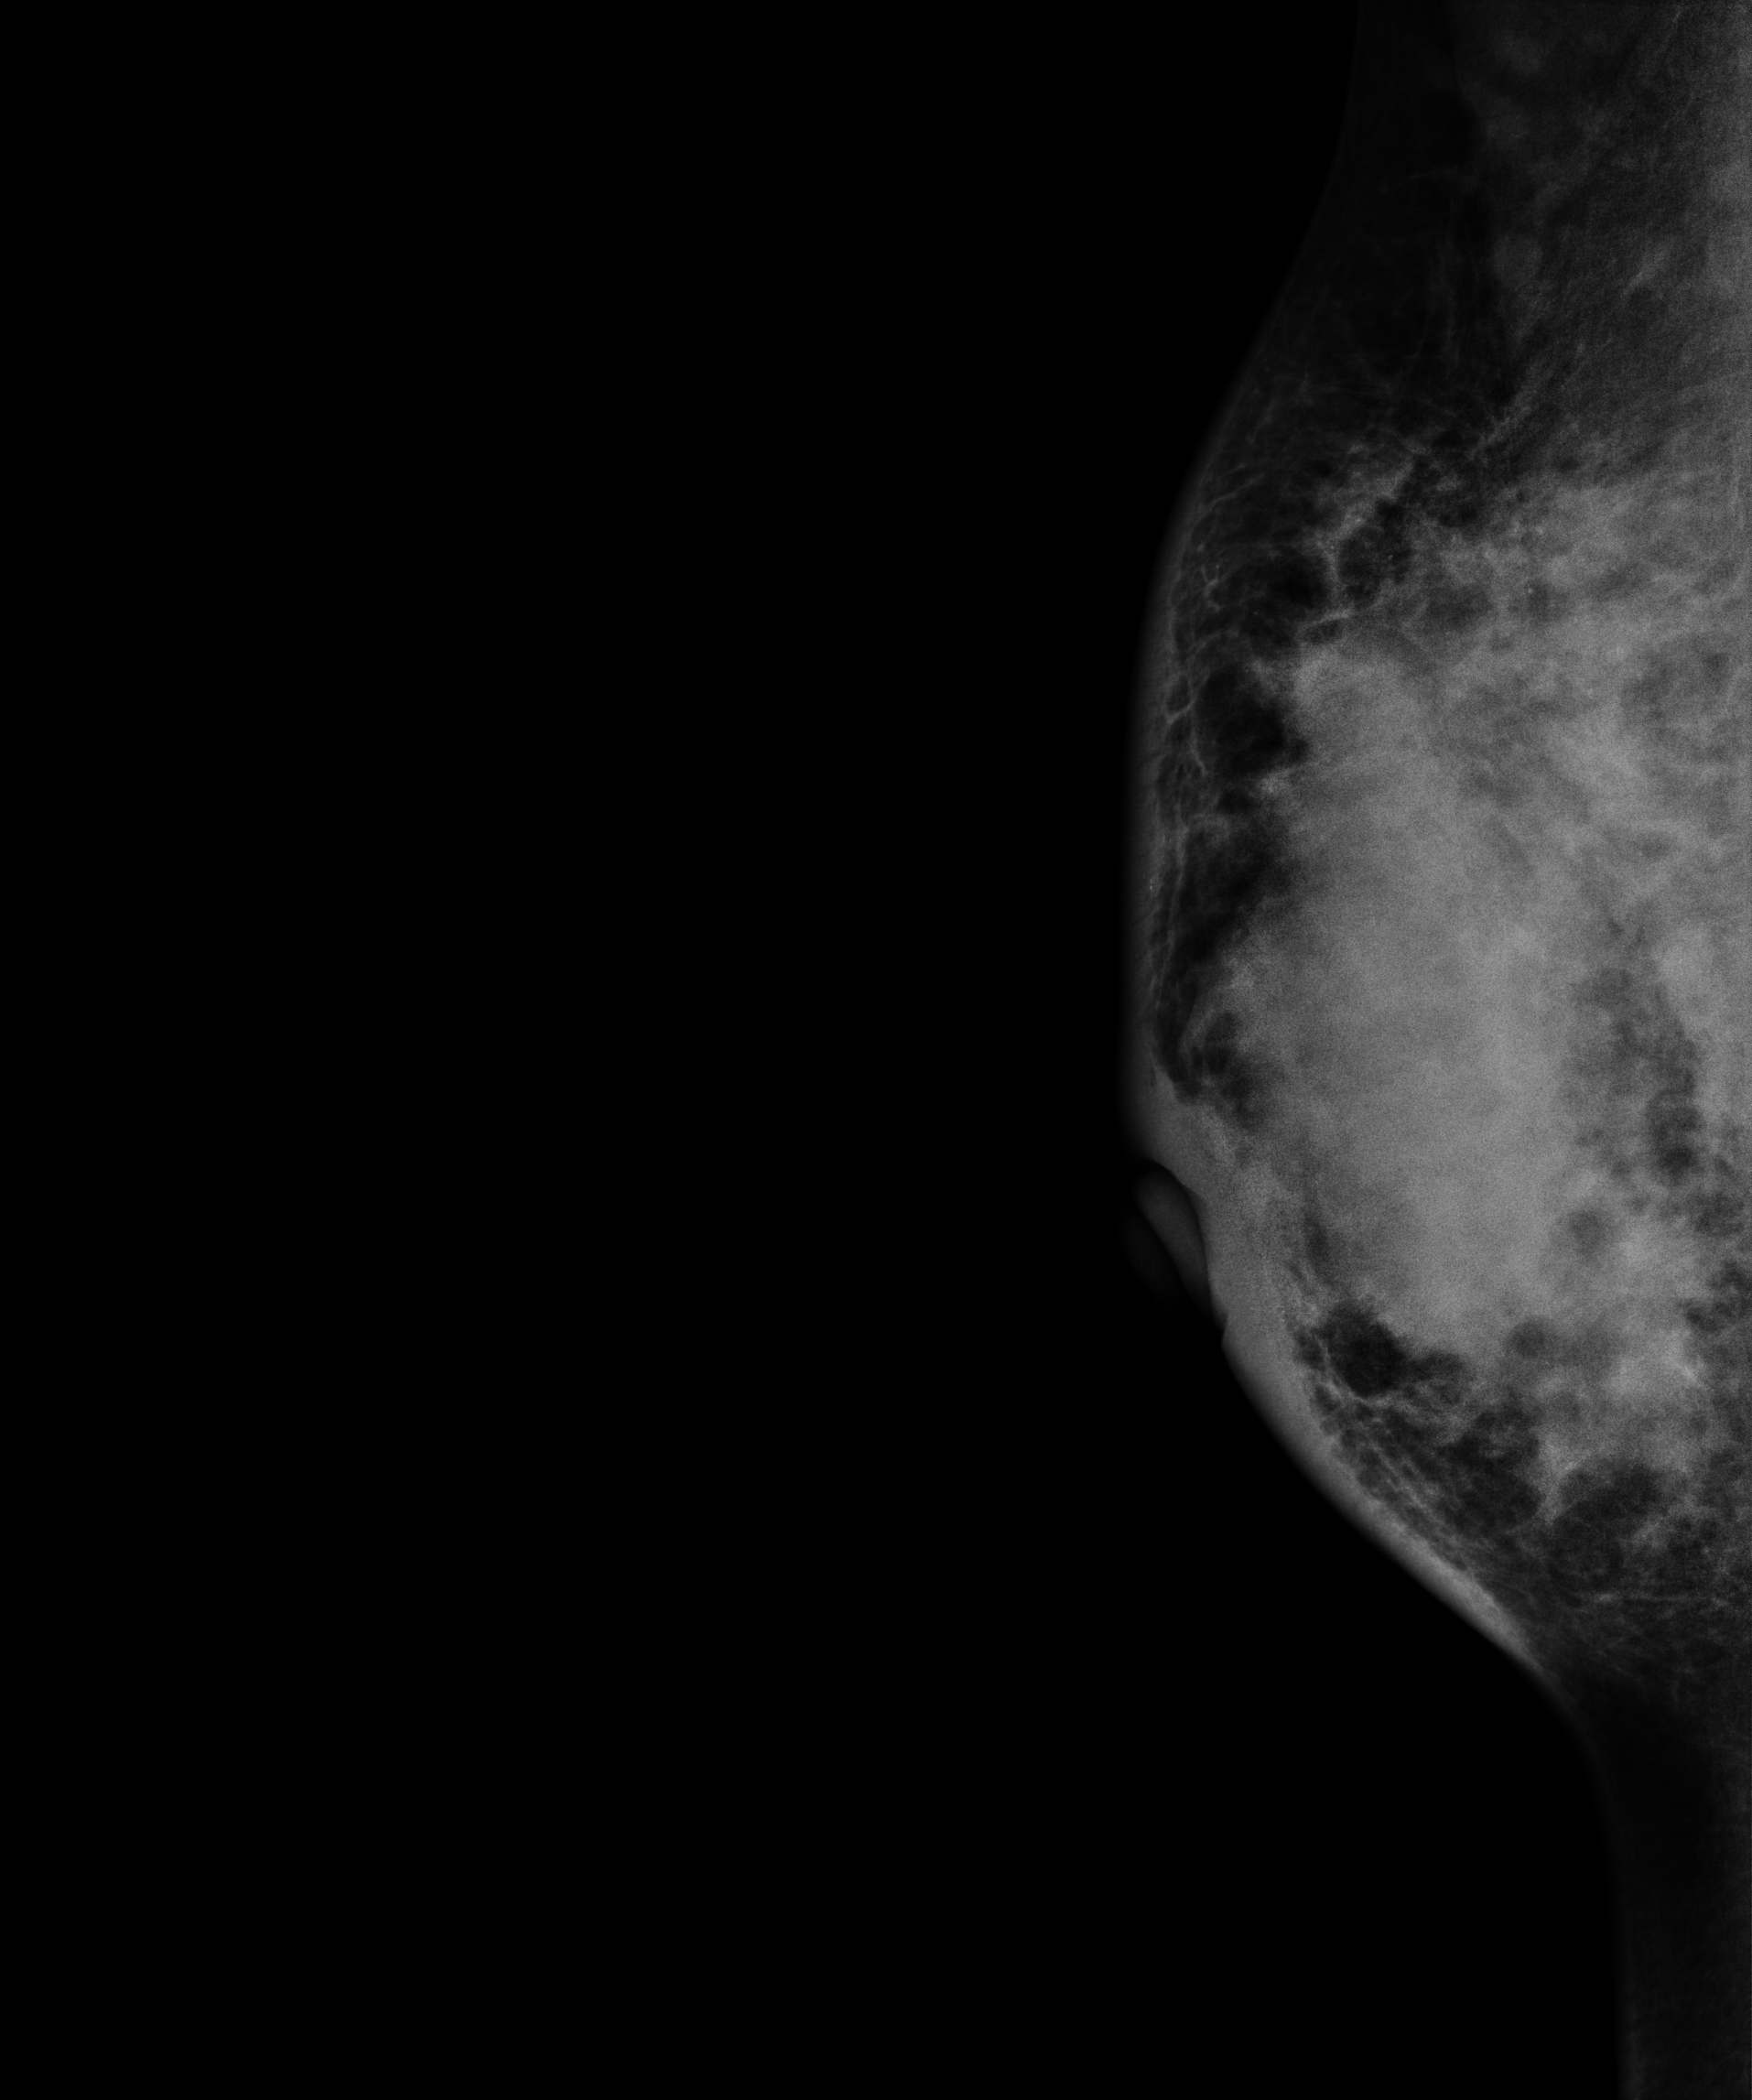
Digital mammography. Right breast, MLO projection. 30 y/o patient.
This breast has a mass, pathology-confirmed malignant. Molecular subtype: luminal B.